CC mammogram of the left breast. 58-year-old patient.
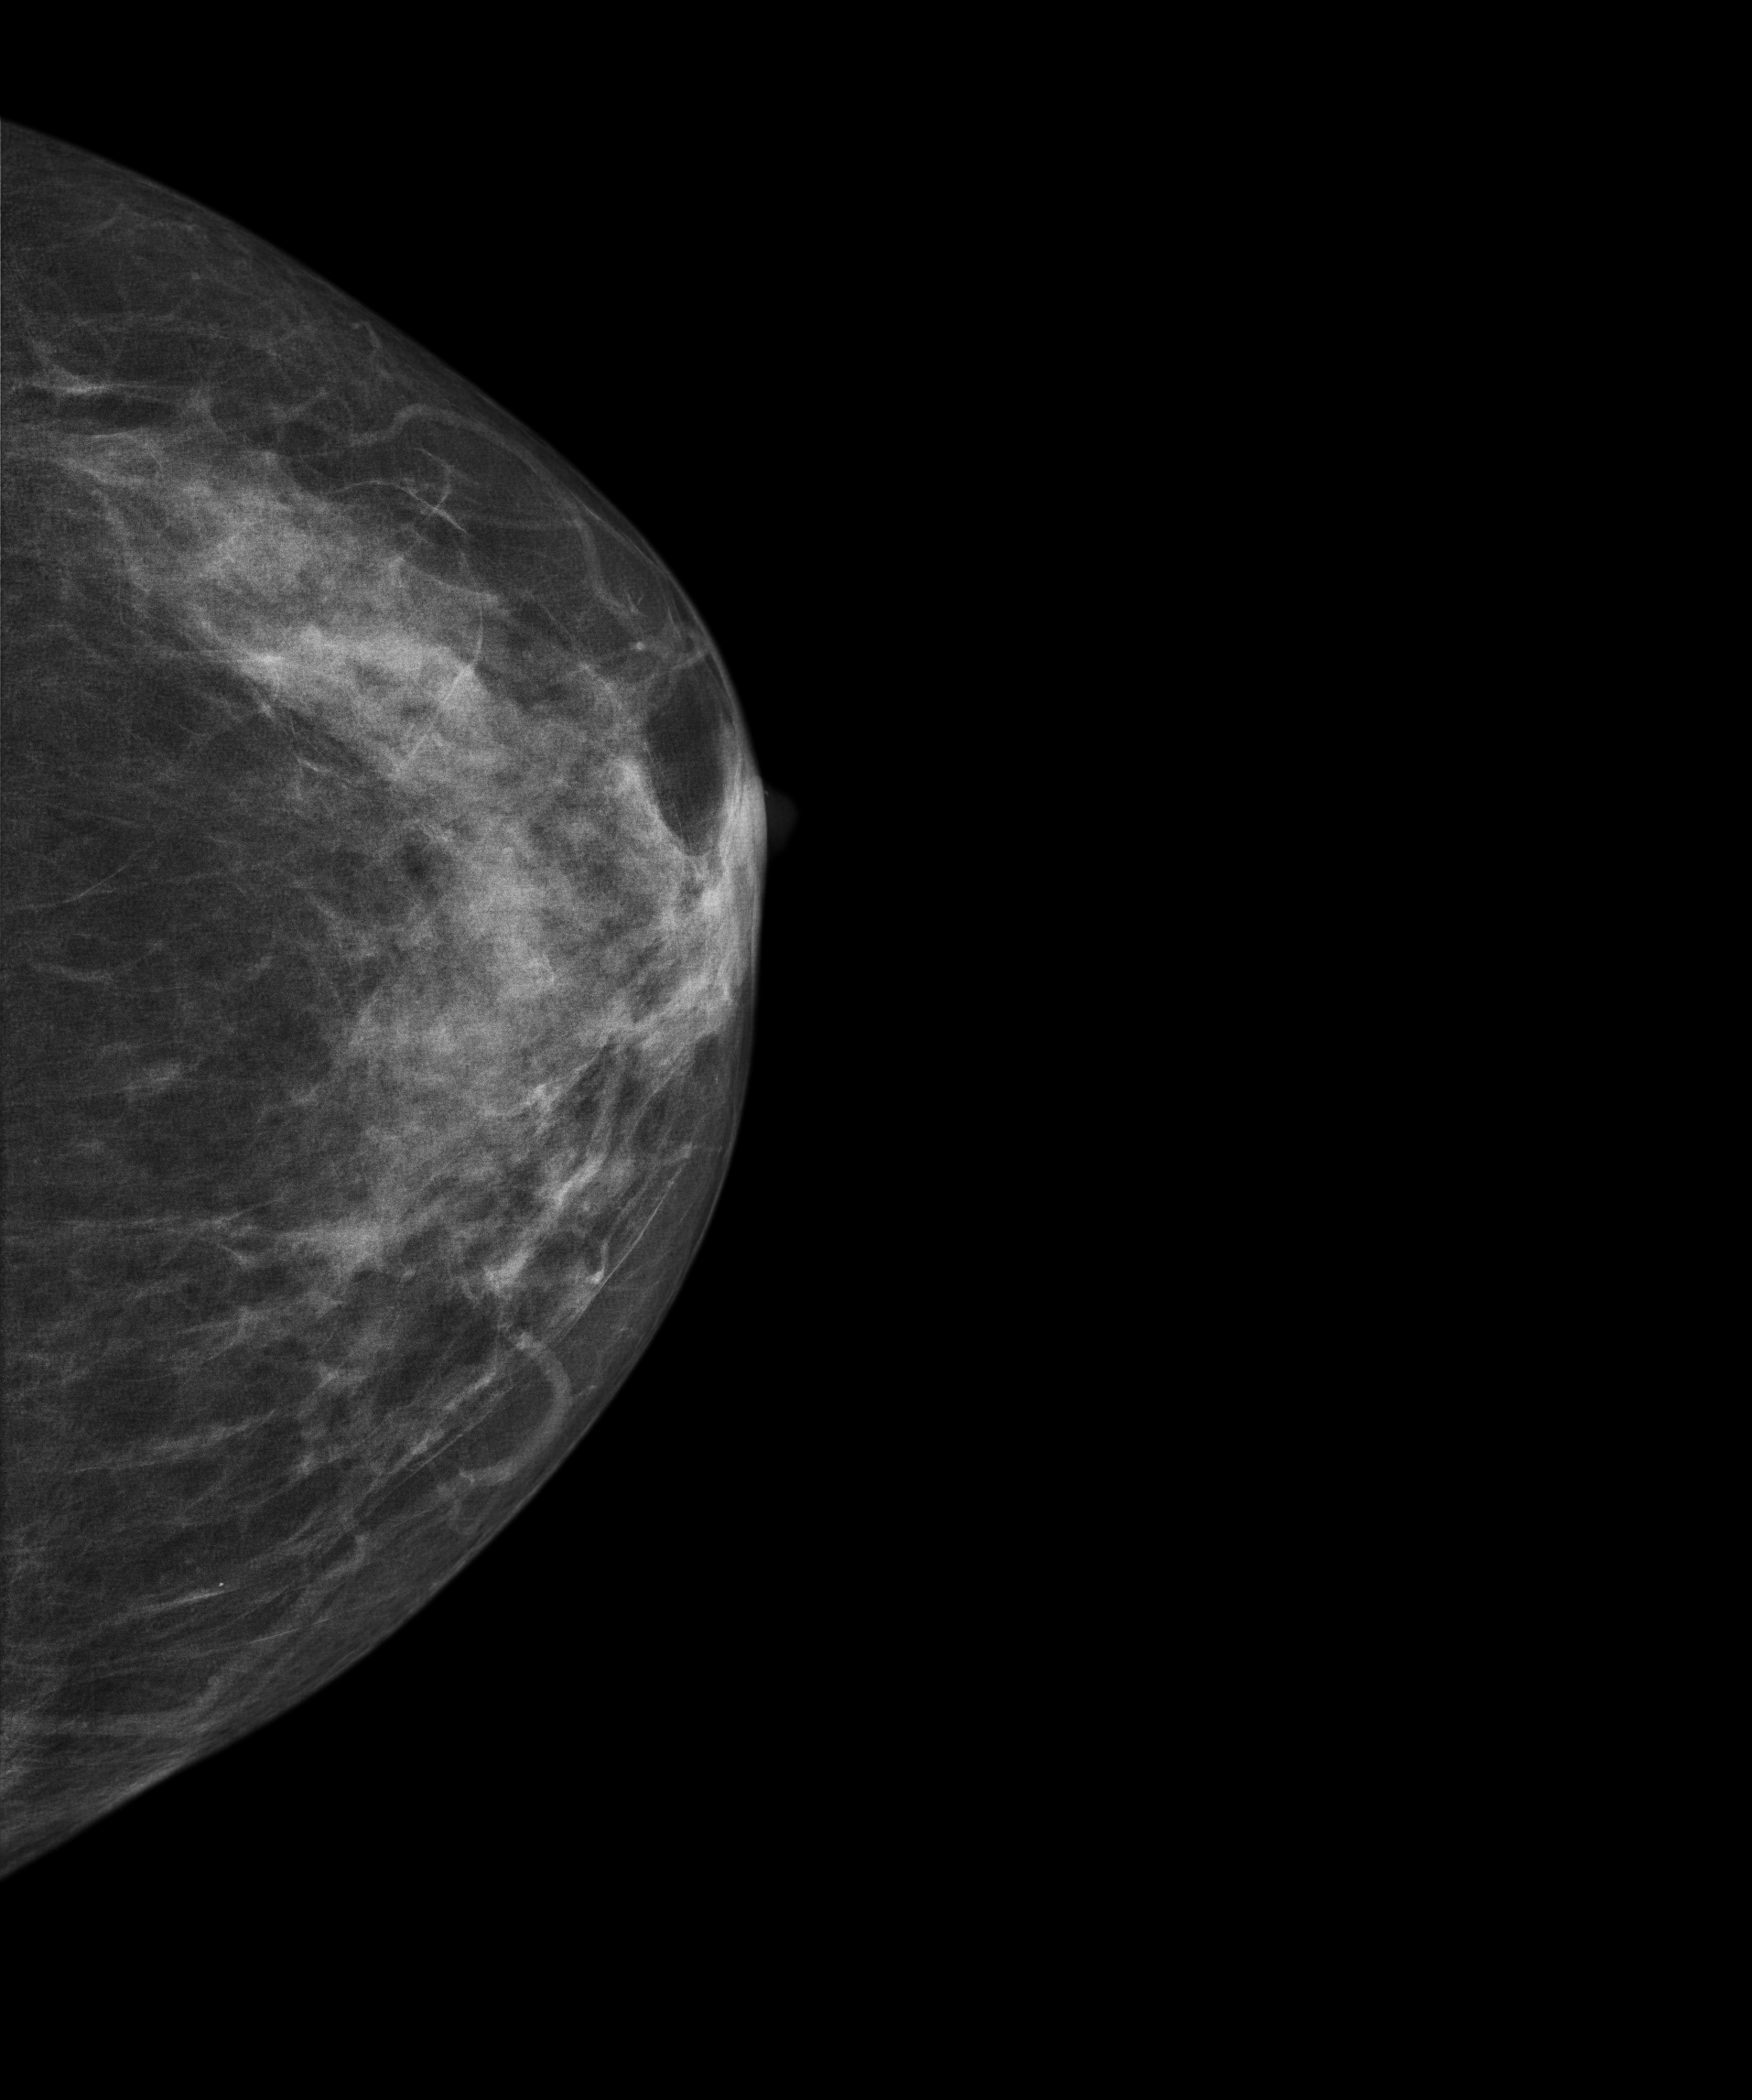
Contralateral breast — no documented abnormality on this side.